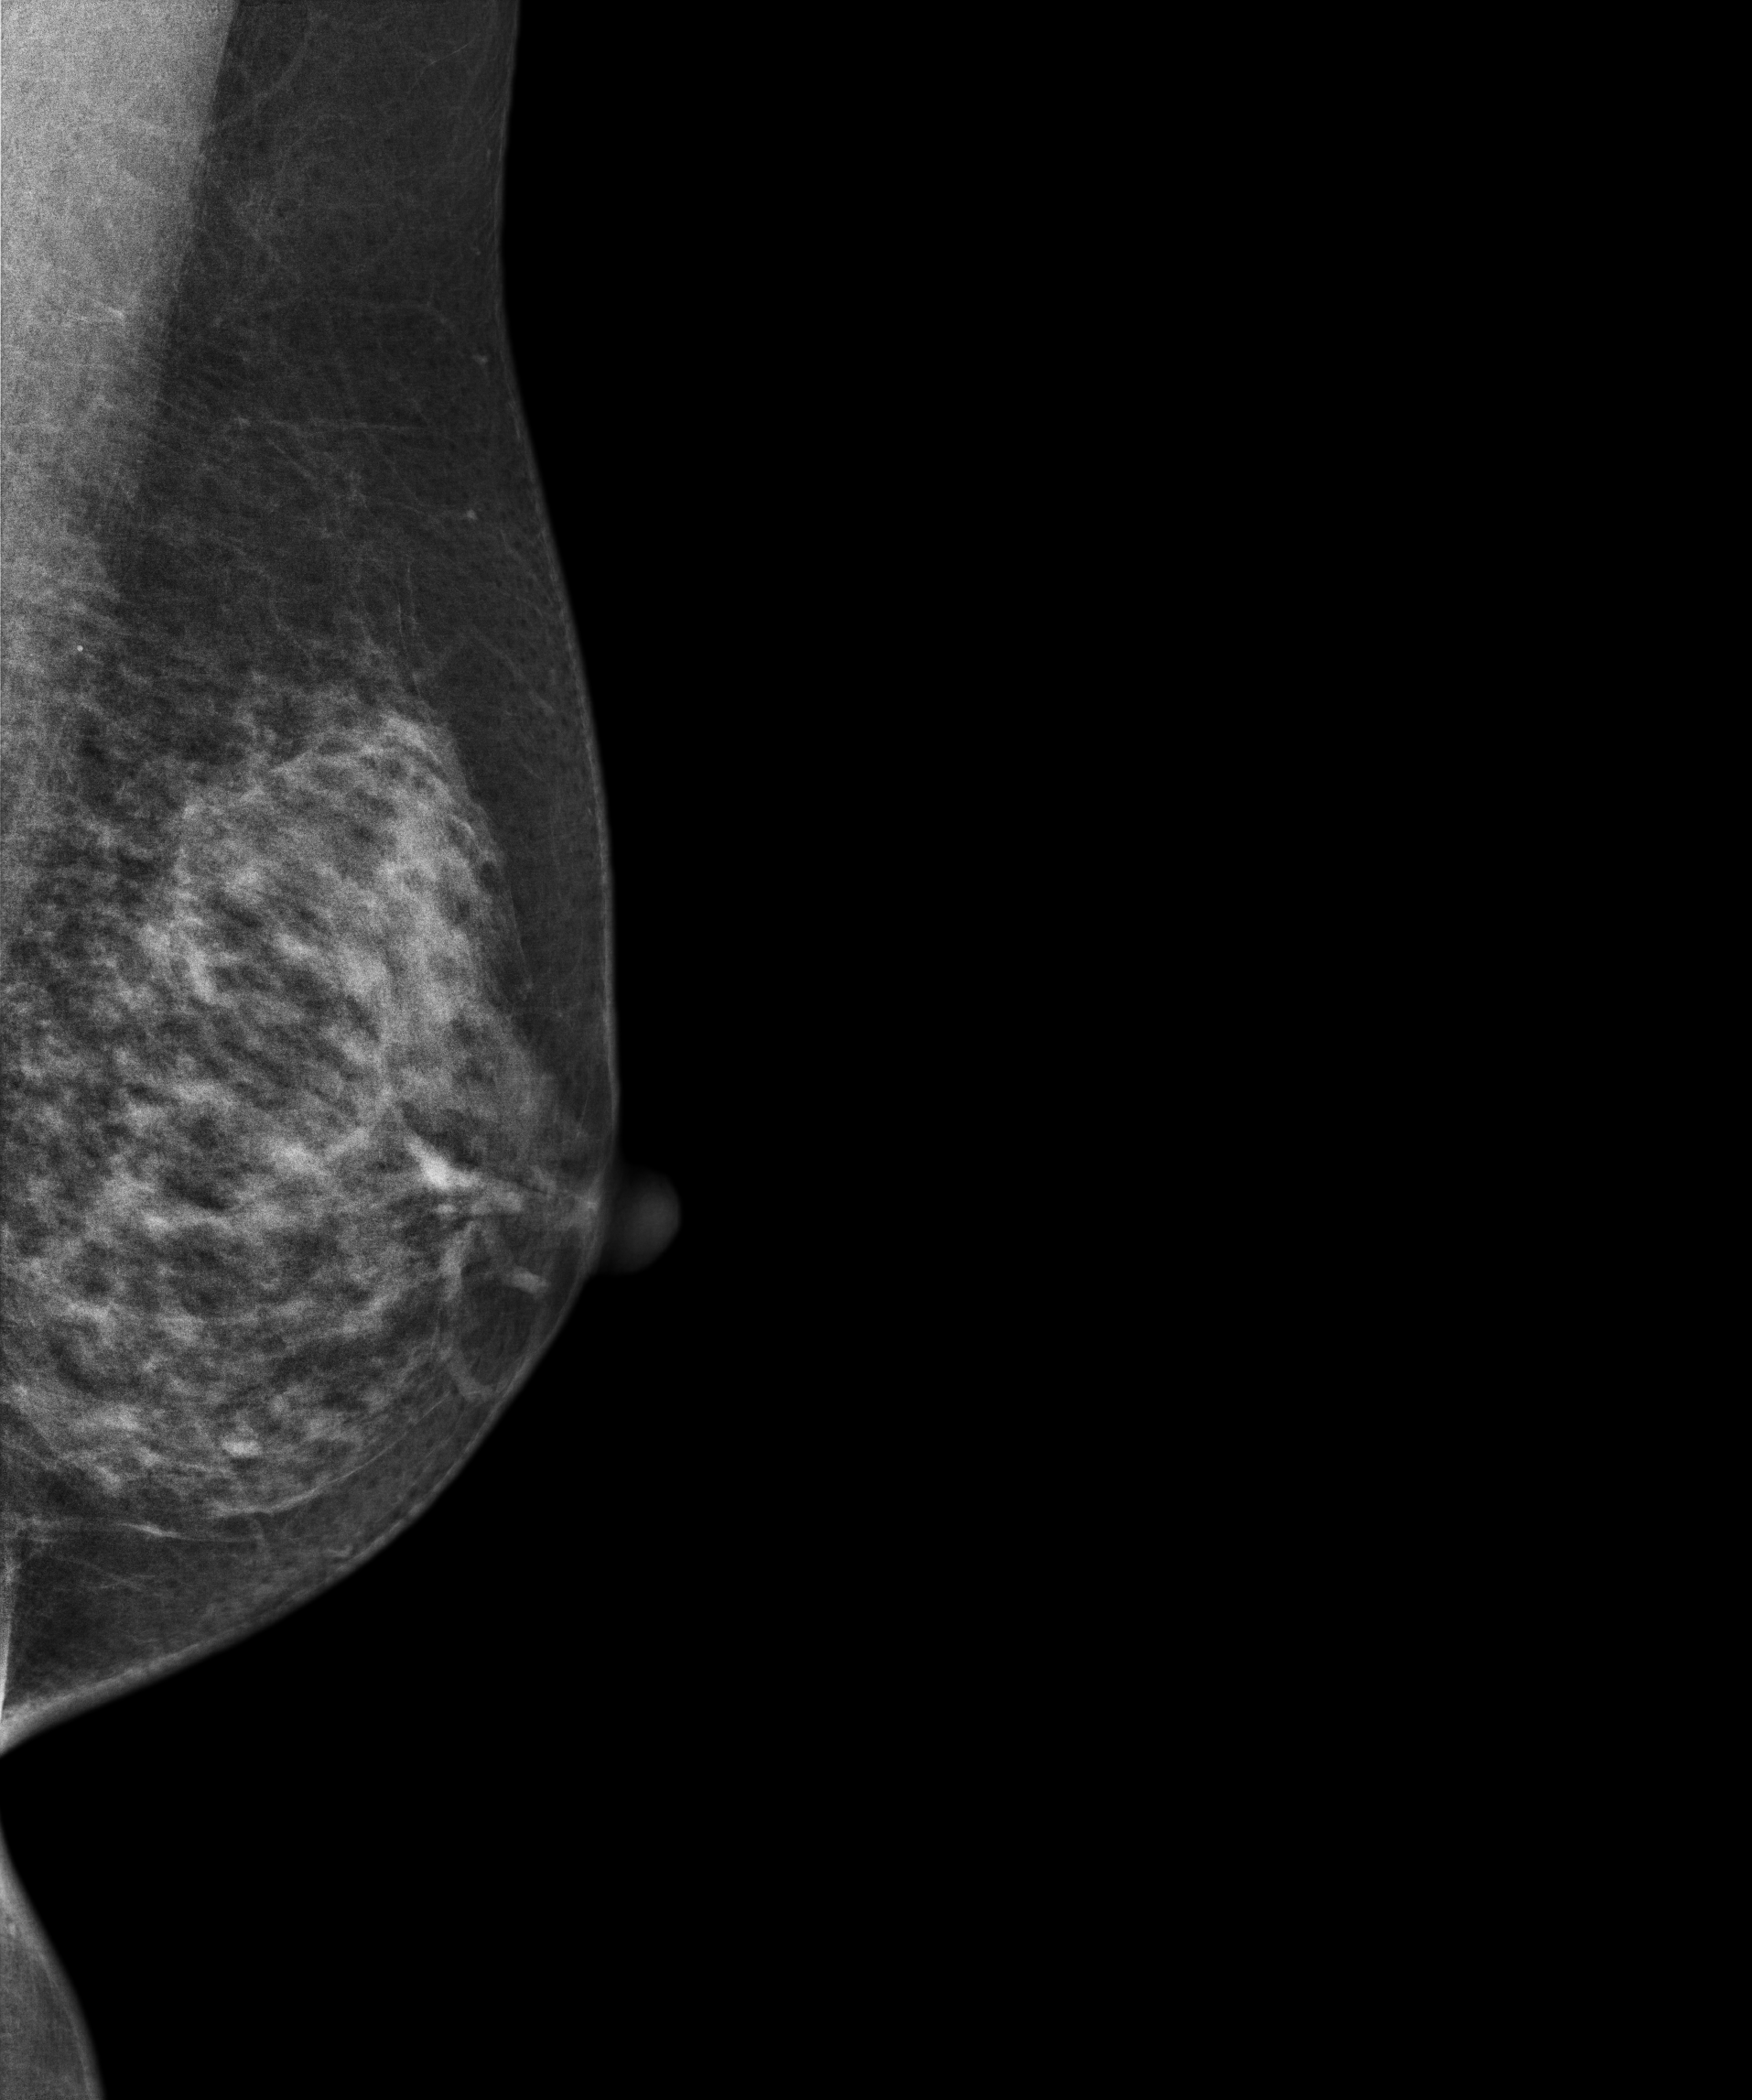
MLO mammogram of the left breast. 56 y/o patient.
Contralateral breast — no documented abnormality on this side.